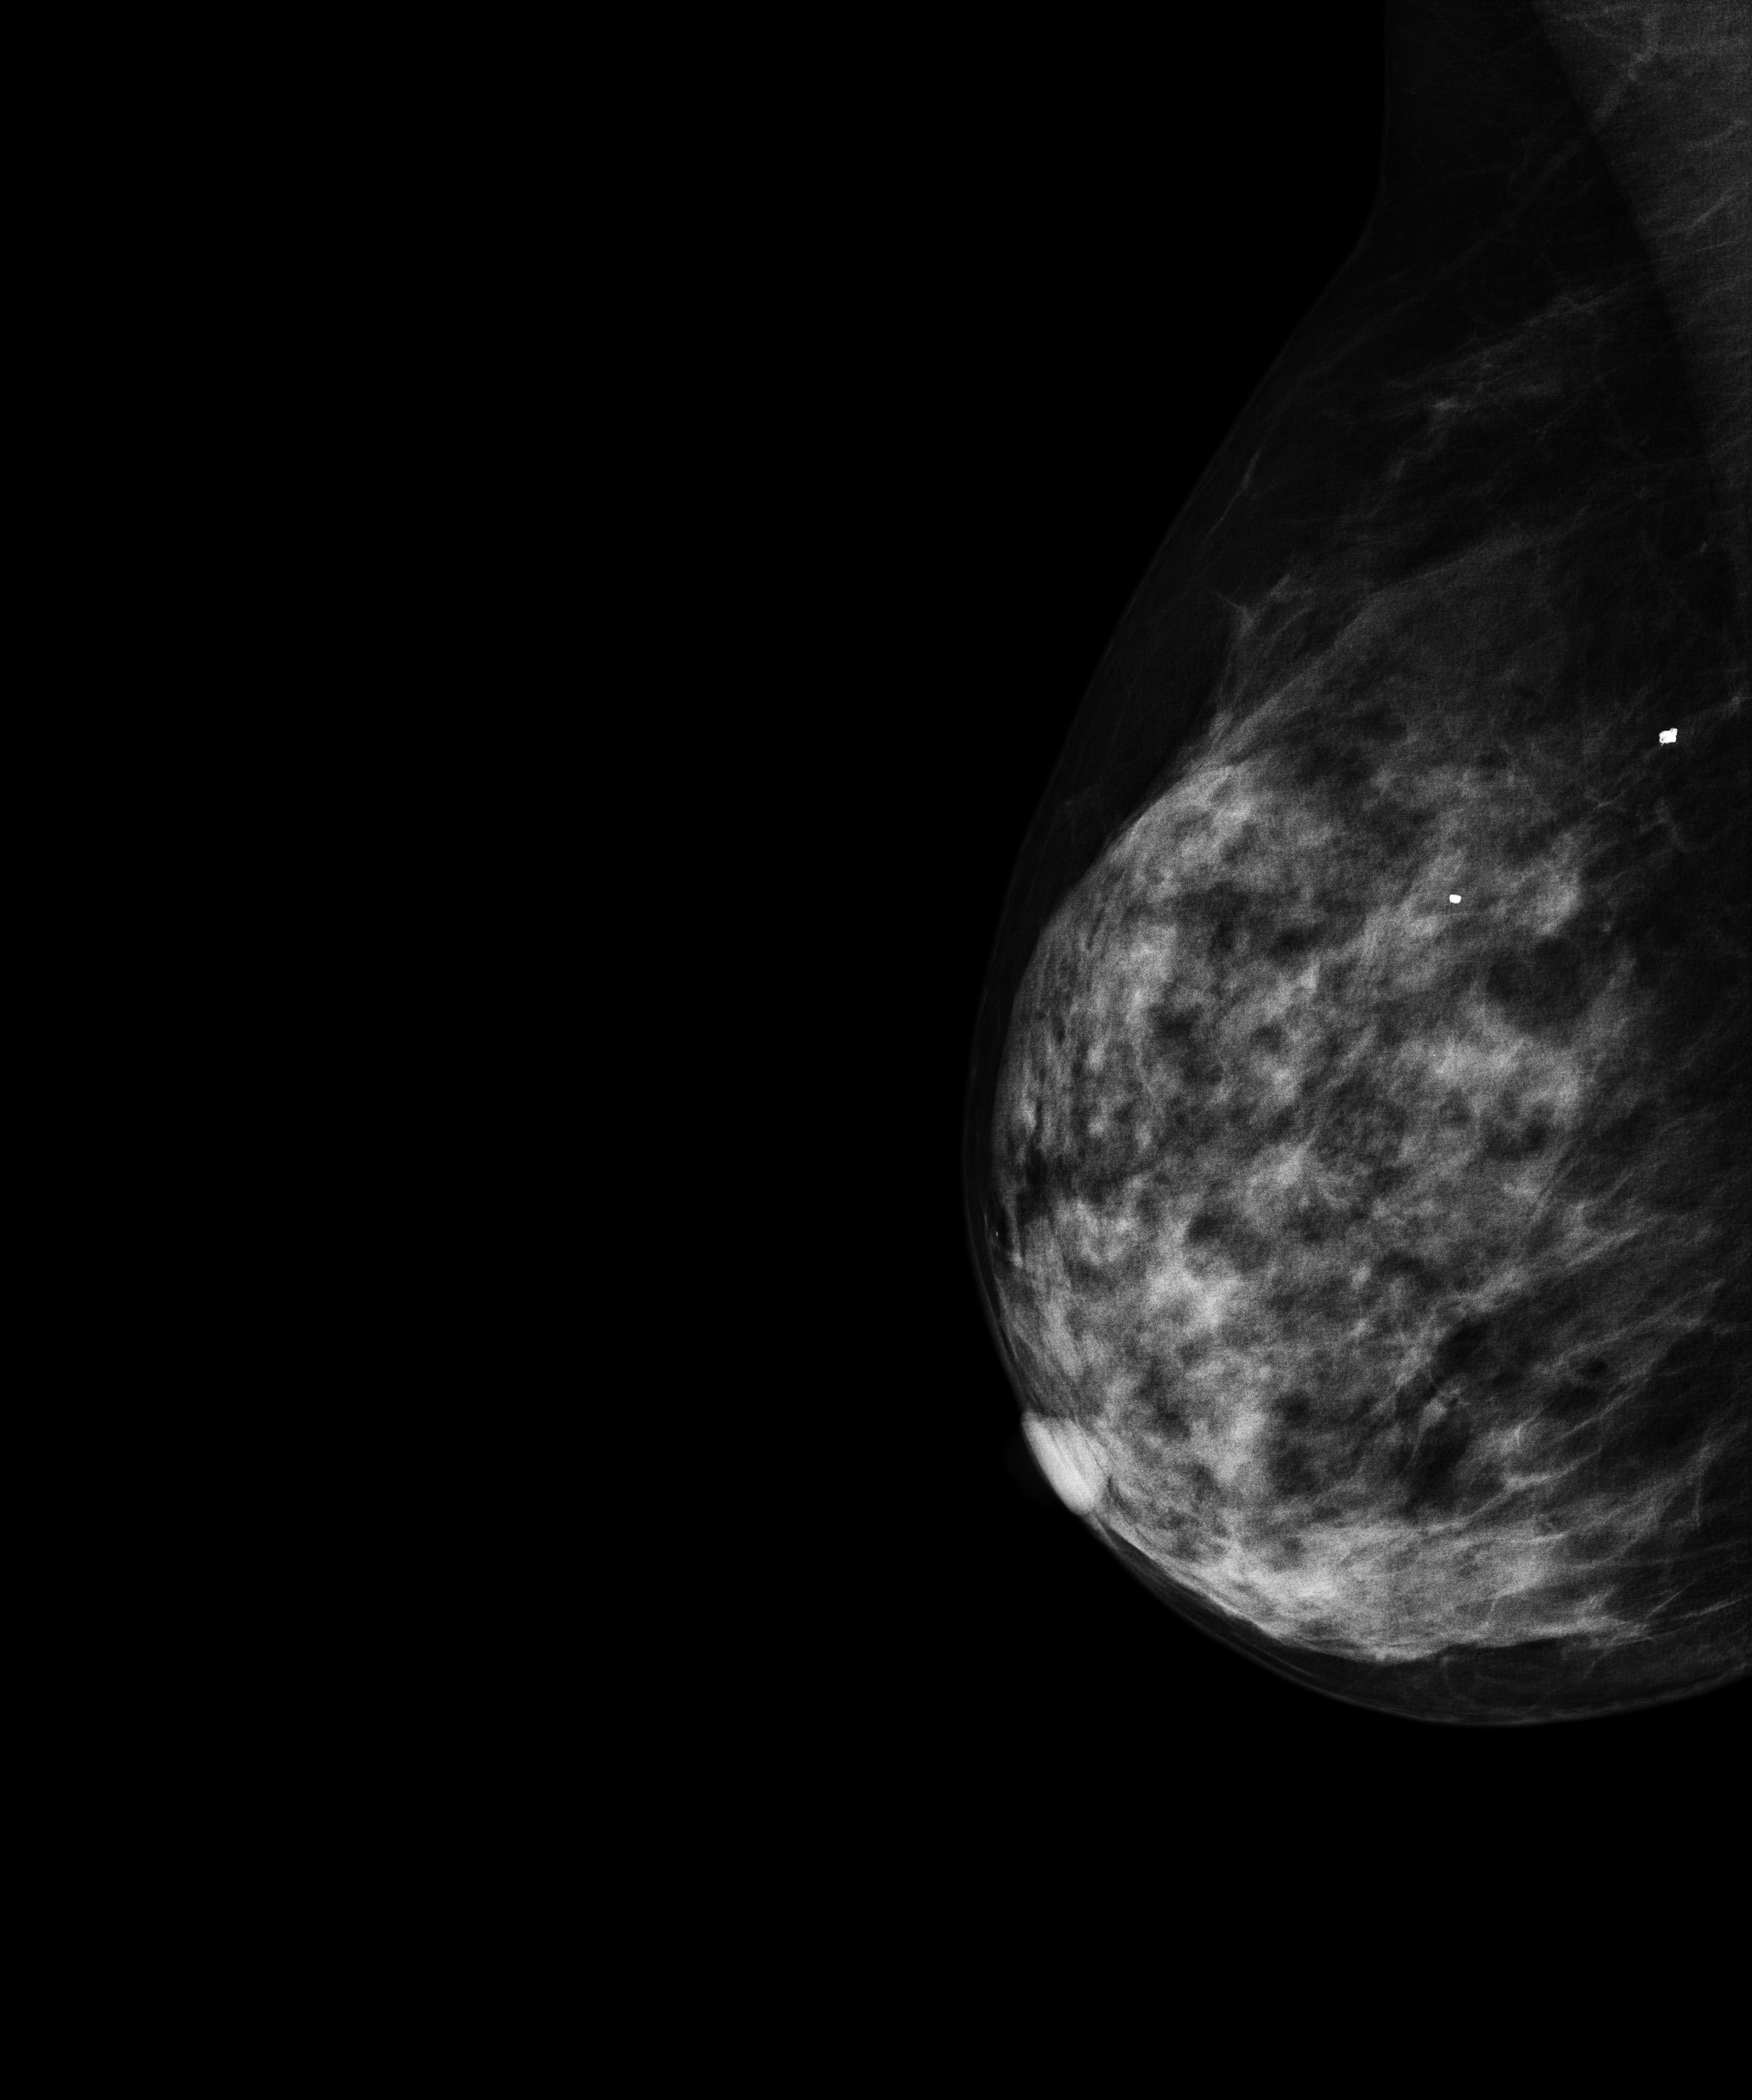
Right-breast mammogram, medio-lateral oblique. Patient age 57.
This breast has a mass, pathology-confirmed malignant. Molecular subtype: luminal A.